Cranio-caudal mammogram of the left breast. Patient age 60.
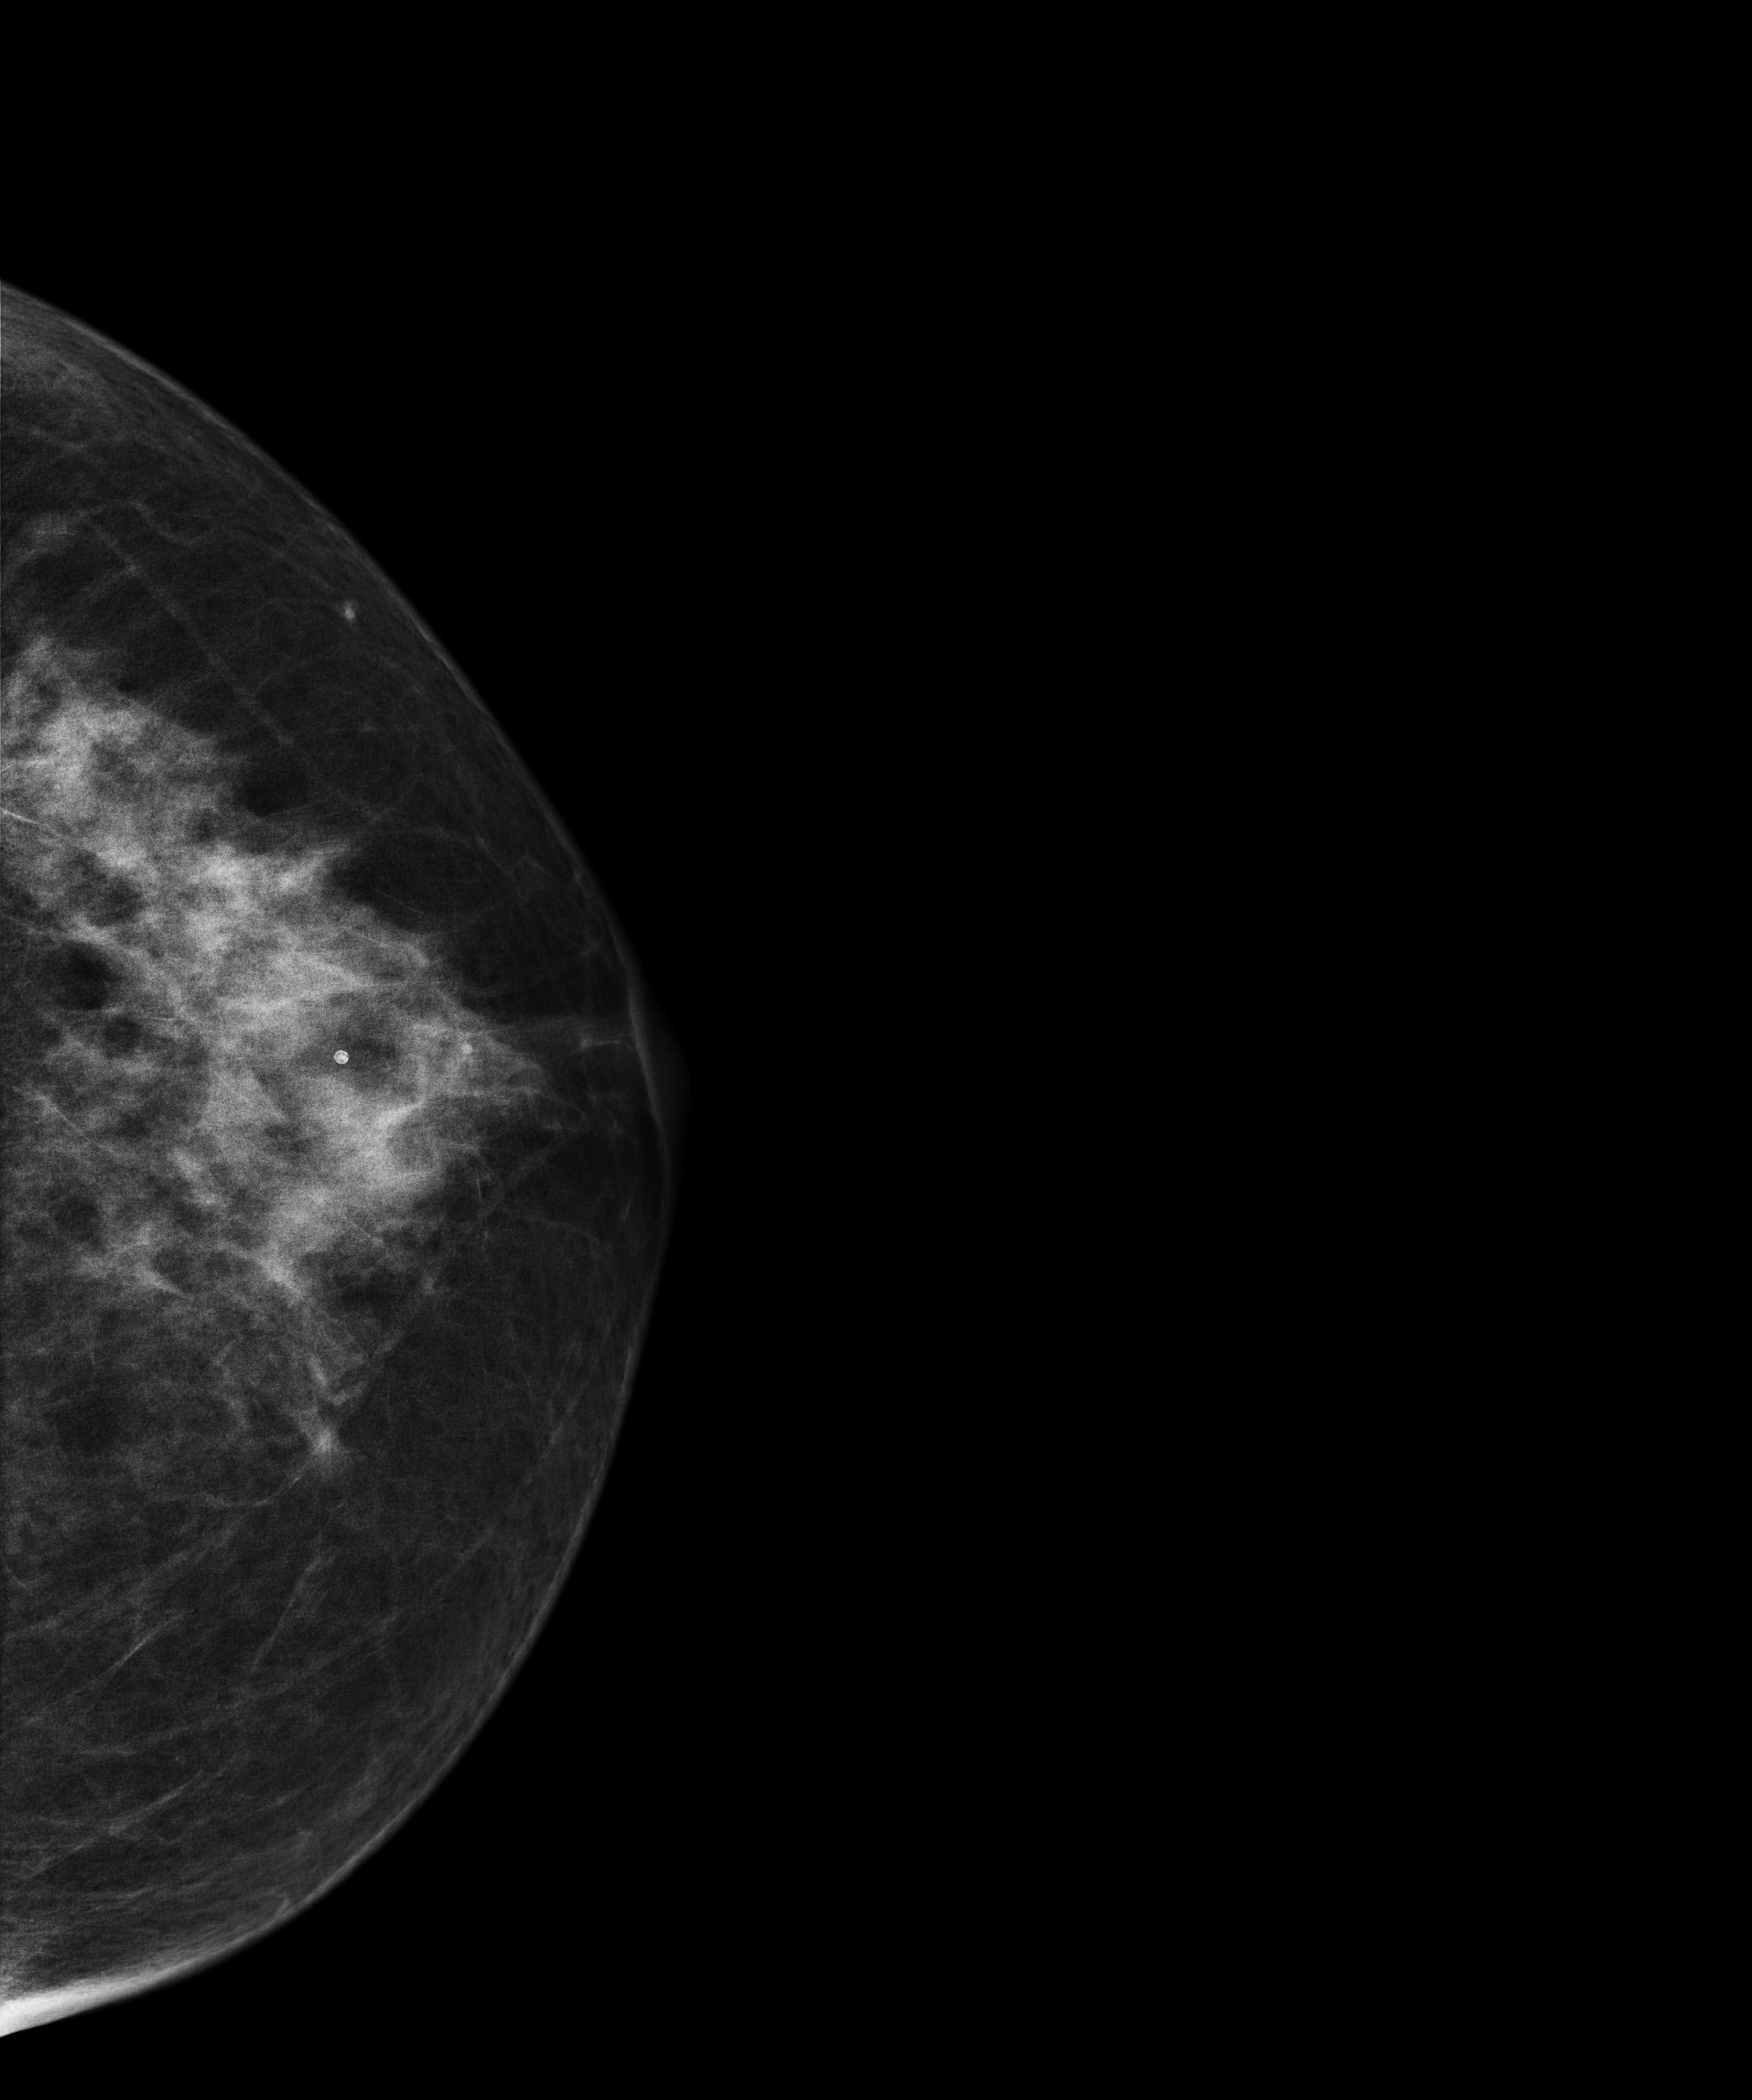
Contralateral breast — no documented abnormality on this side.